Digital mammography. Left breast, cranio-caudal projection. 52 y/o patient.
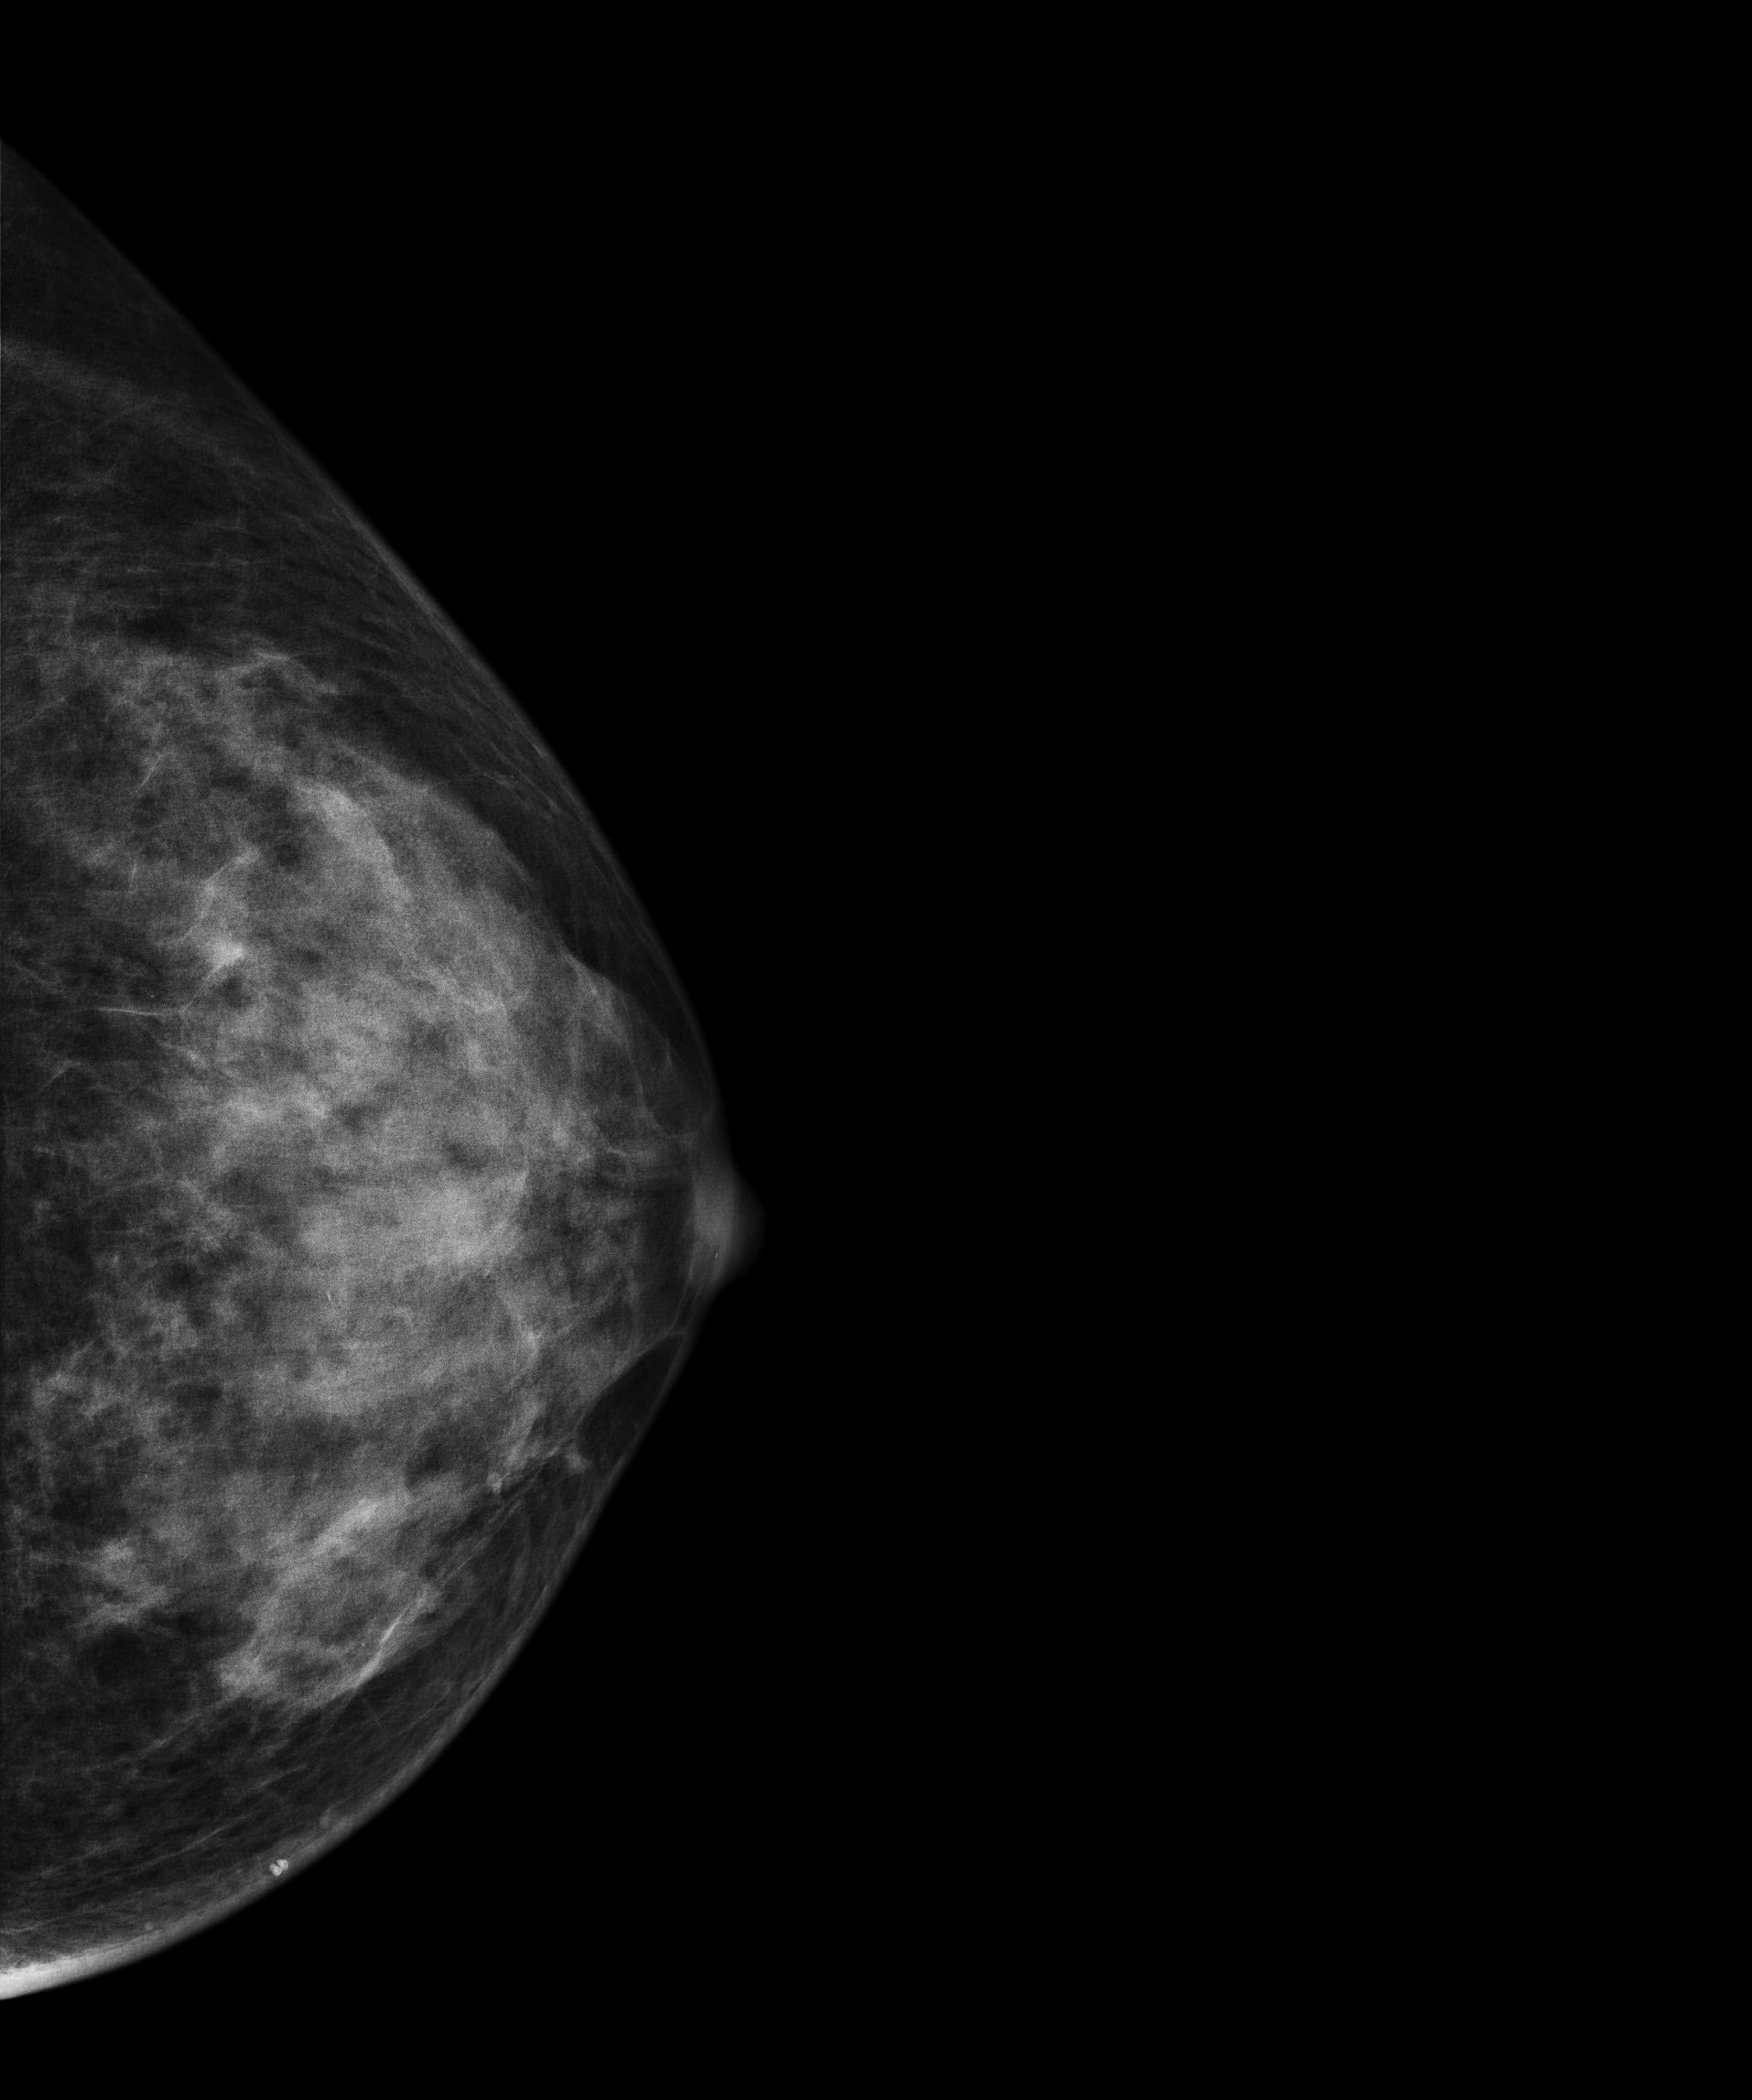
This breast has calcifications, biopsy-confirmed benign.